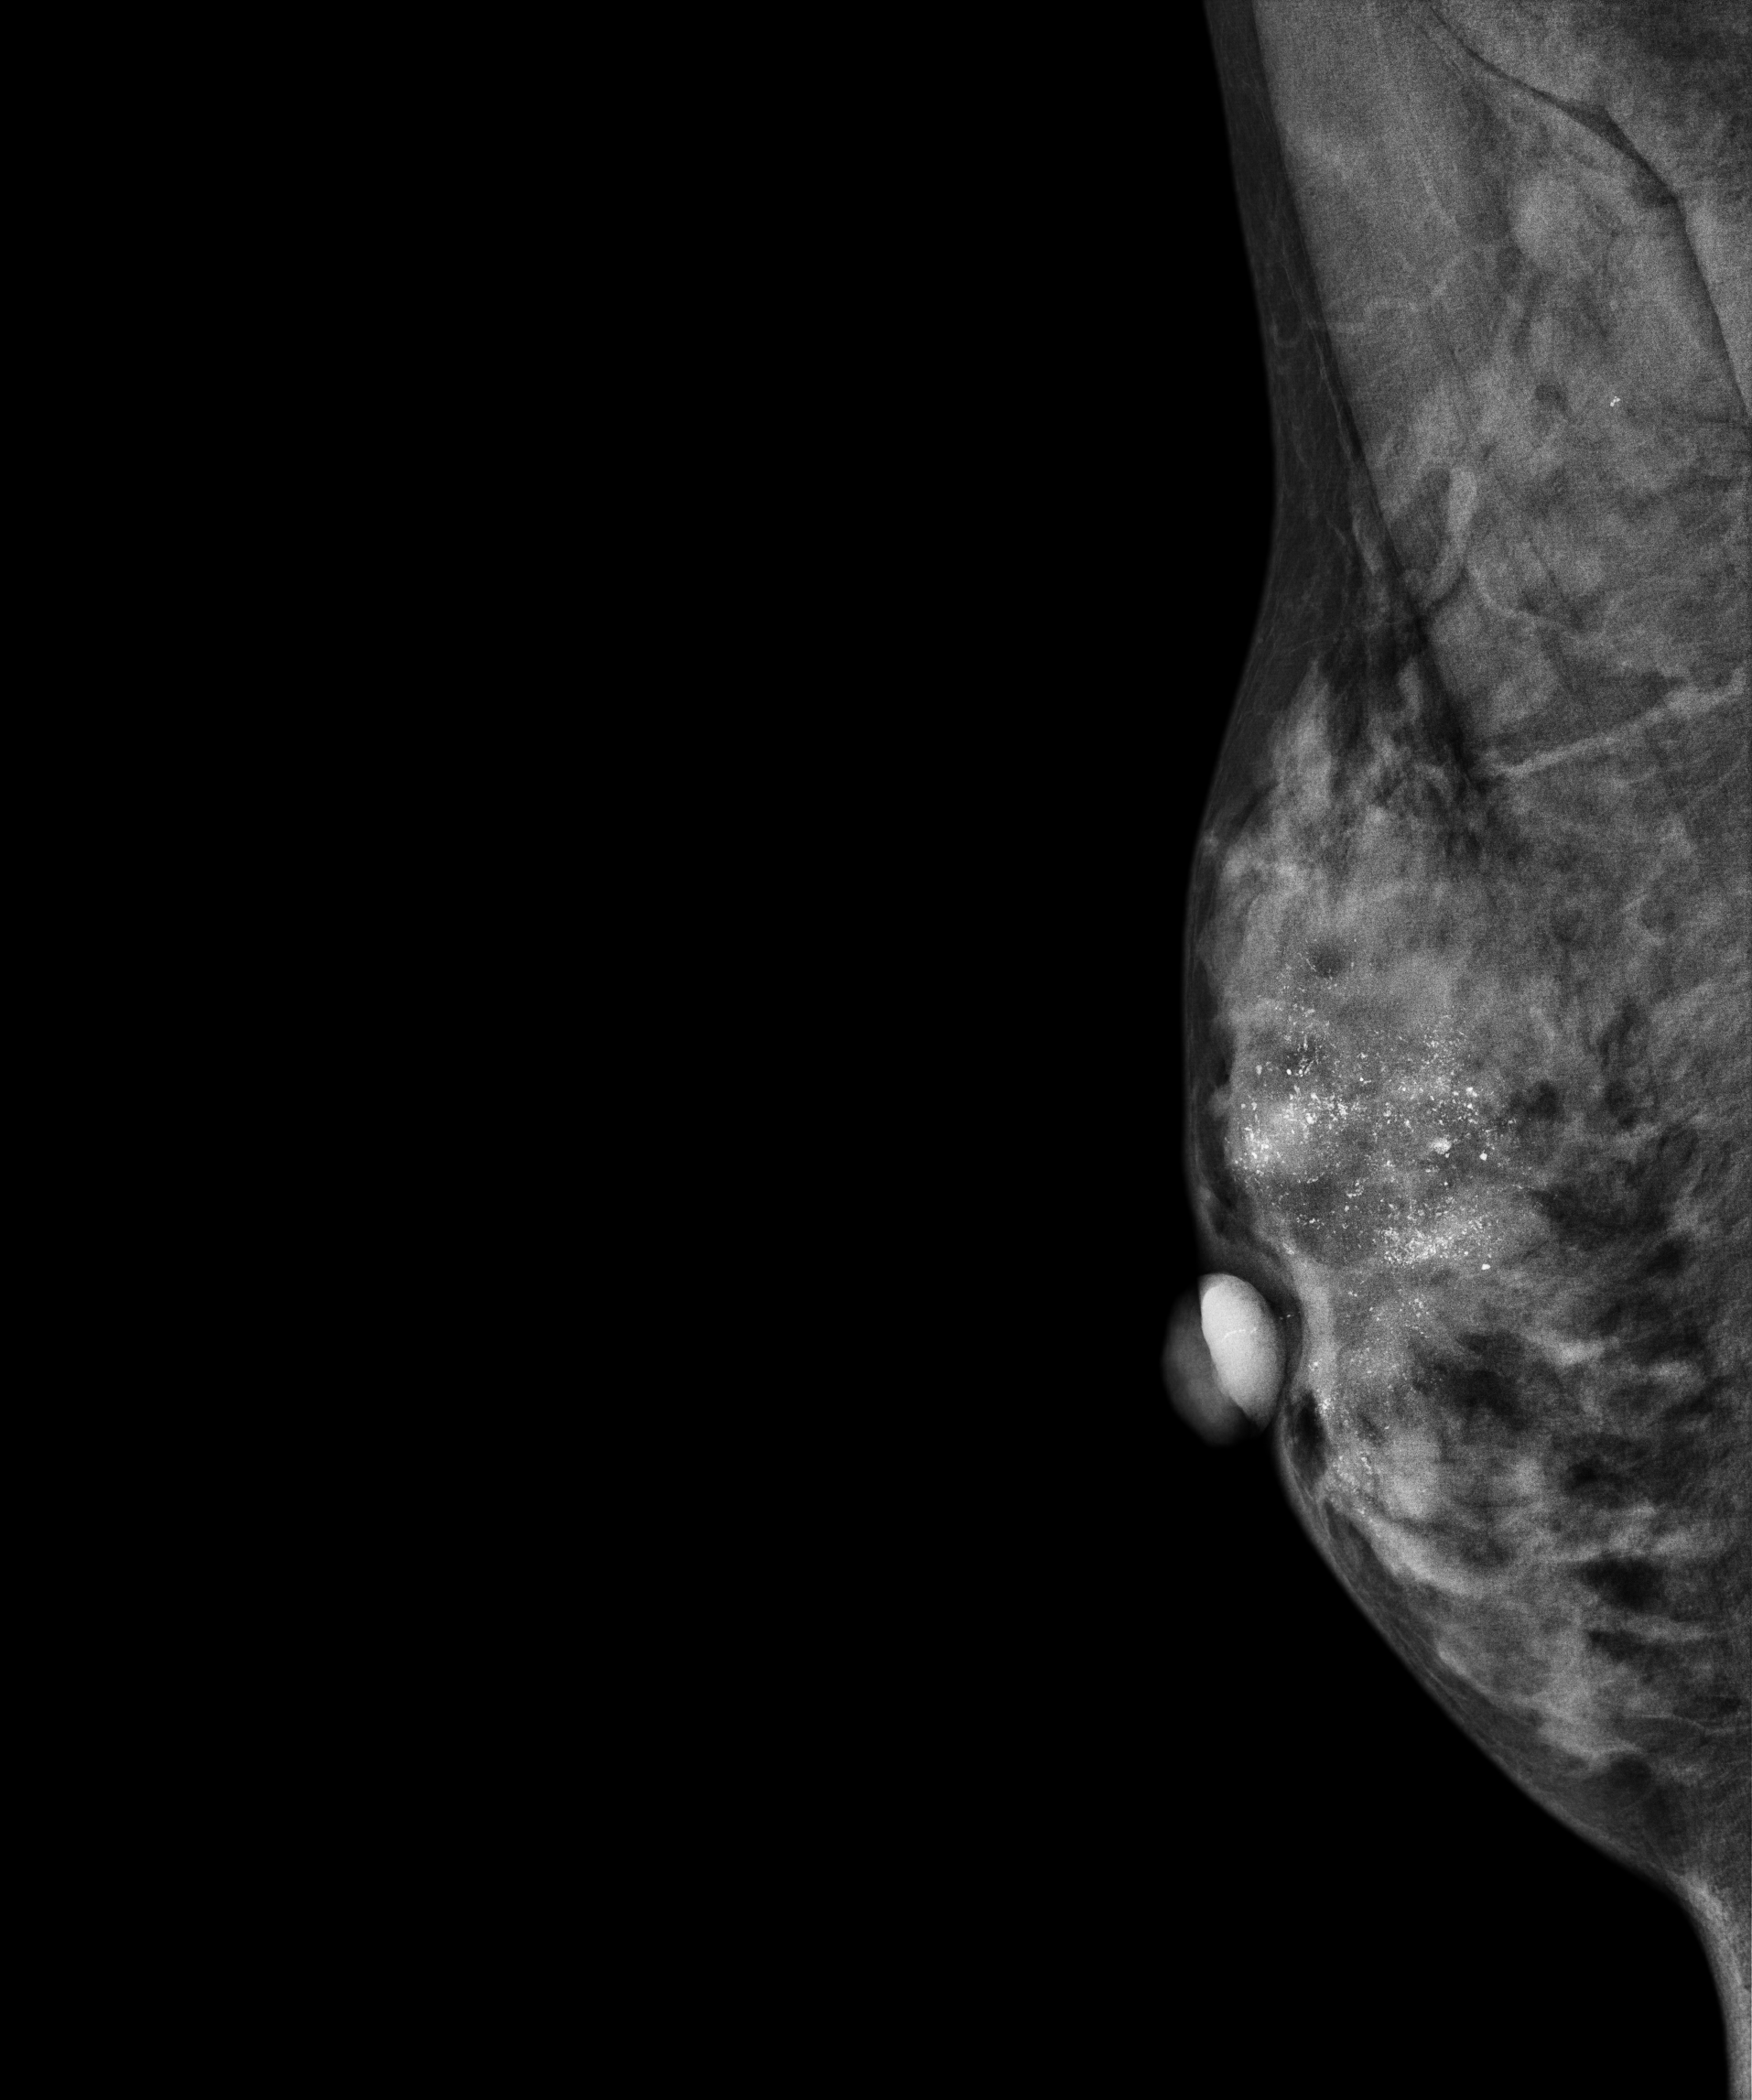
Mammogram, right breast, medio-lateral oblique view. Patient age 46.
This breast has calcifications, pathology-confirmed malignant. Molecular subtype: luminal A.